Right-breast mammogram, CC. Patient age 39.
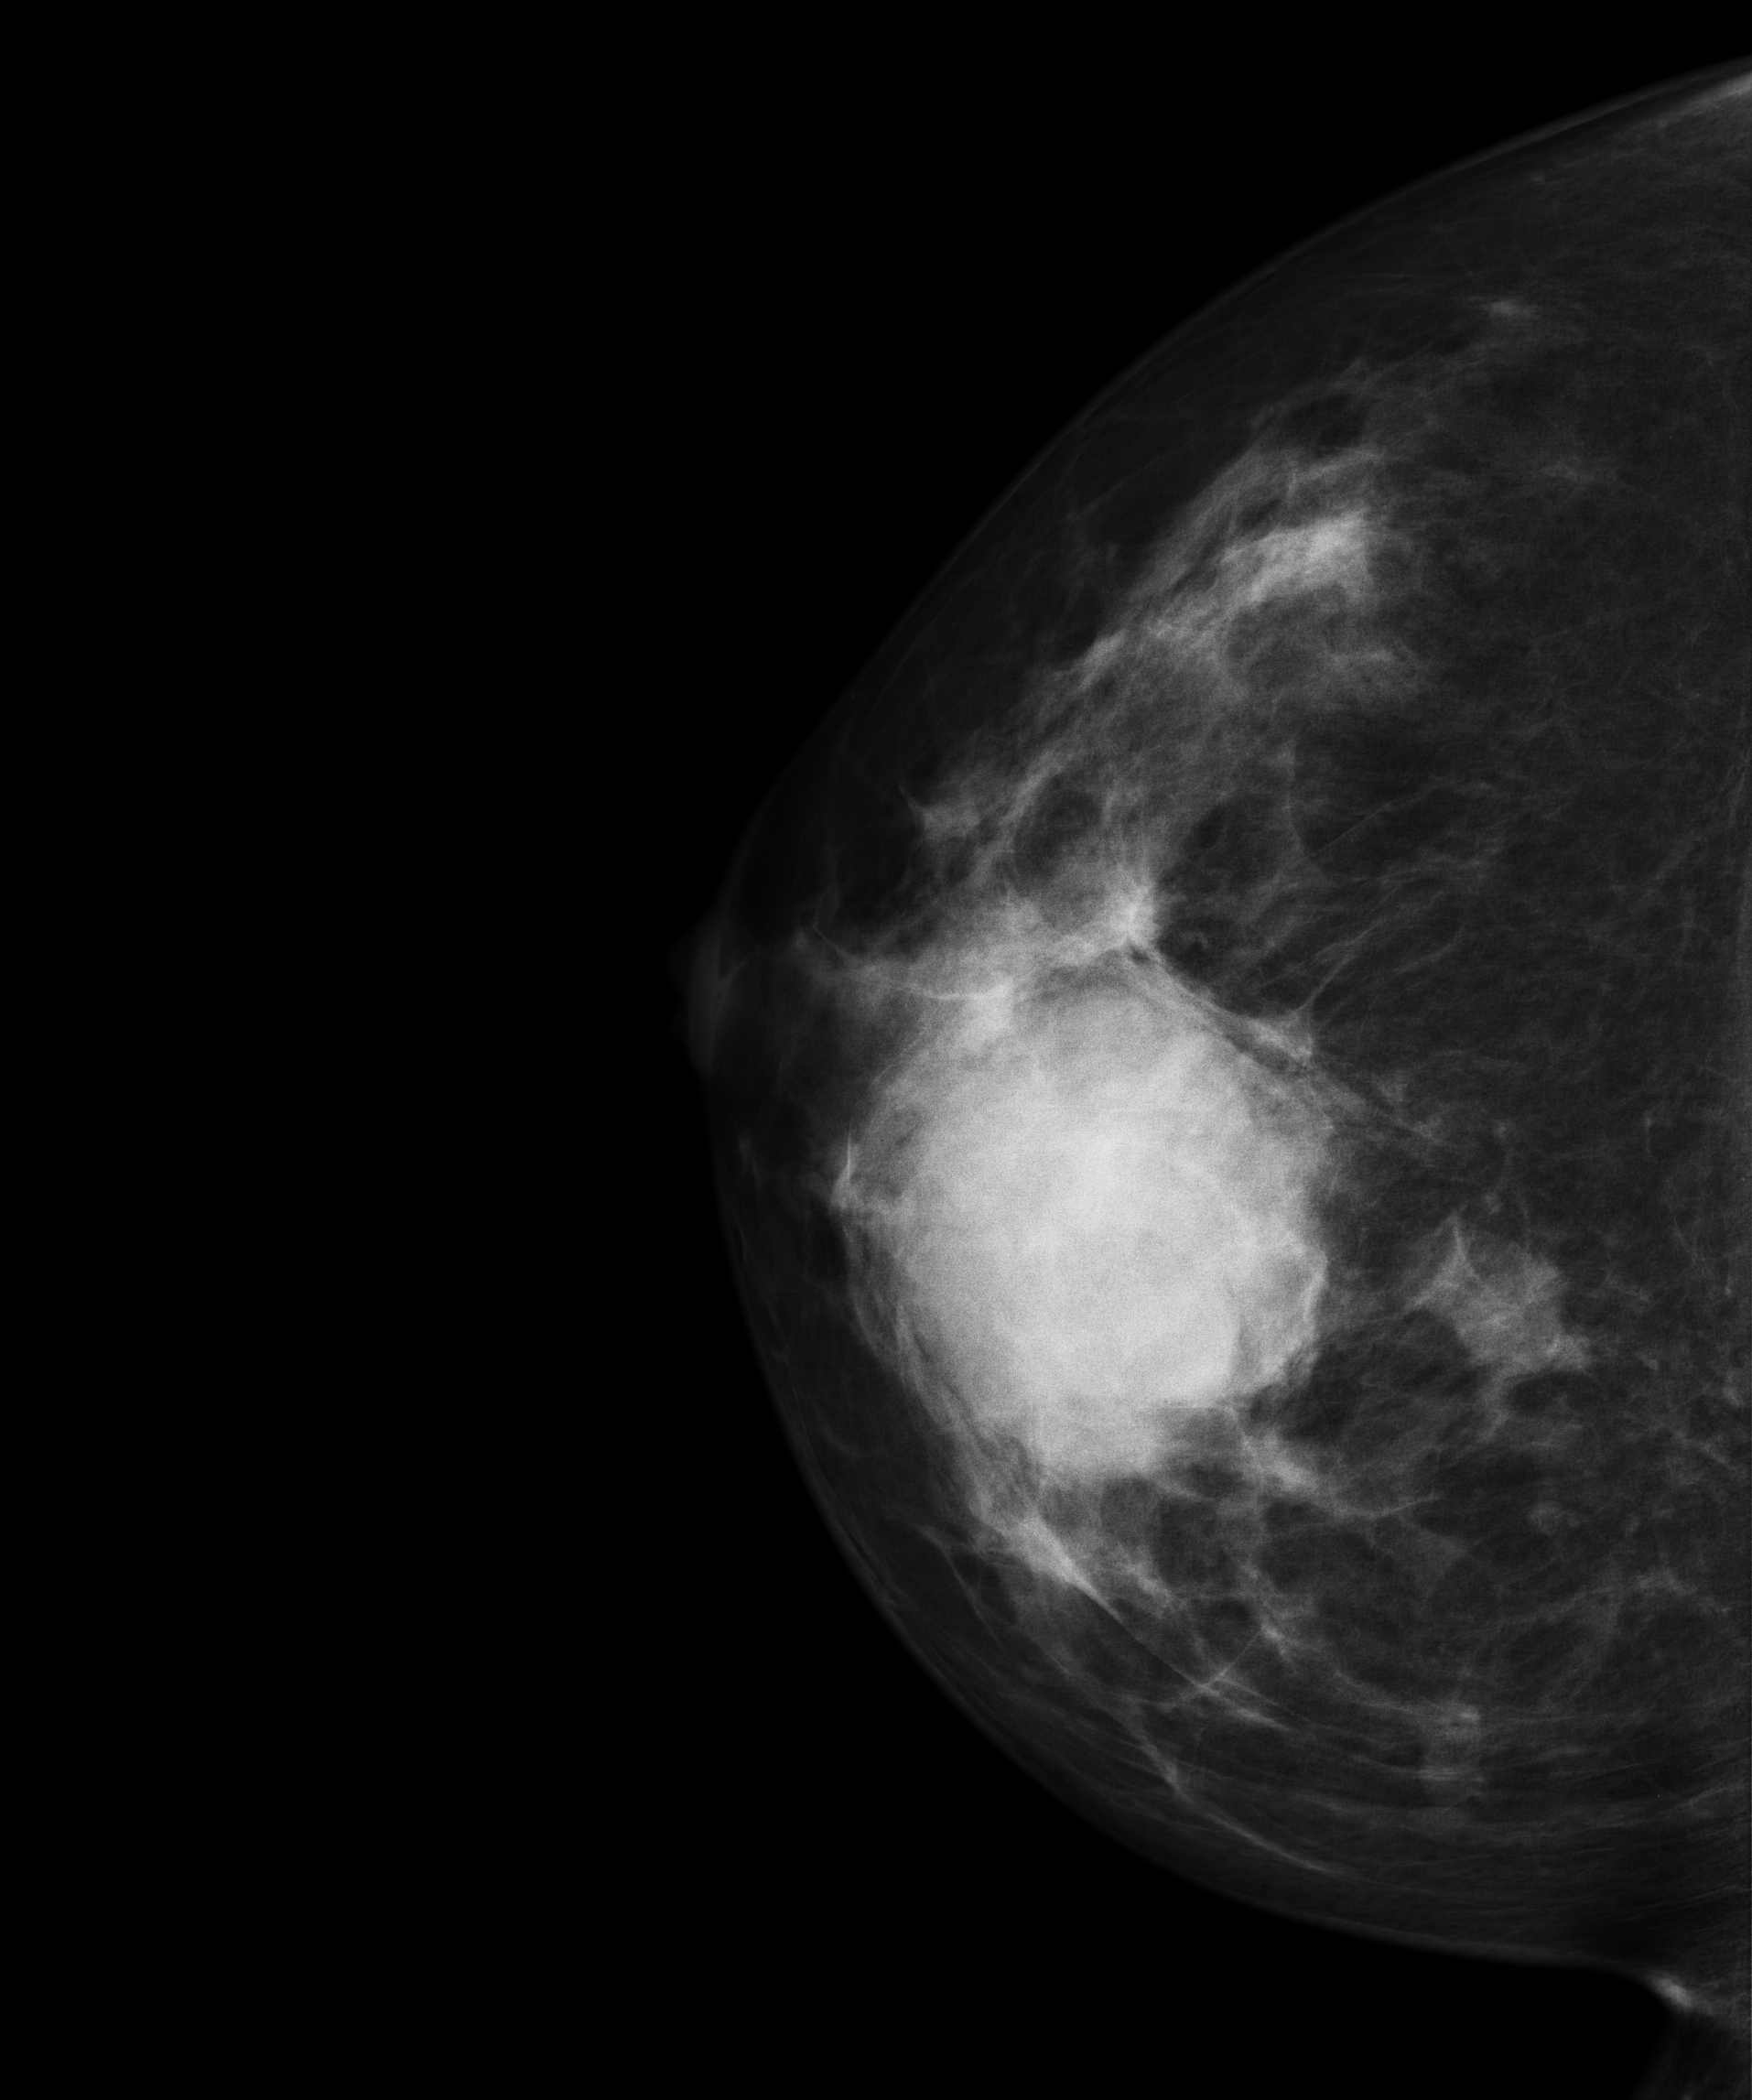
This breast has a mass, histologically confirmed malignant. Molecular subtype: triple-negative.